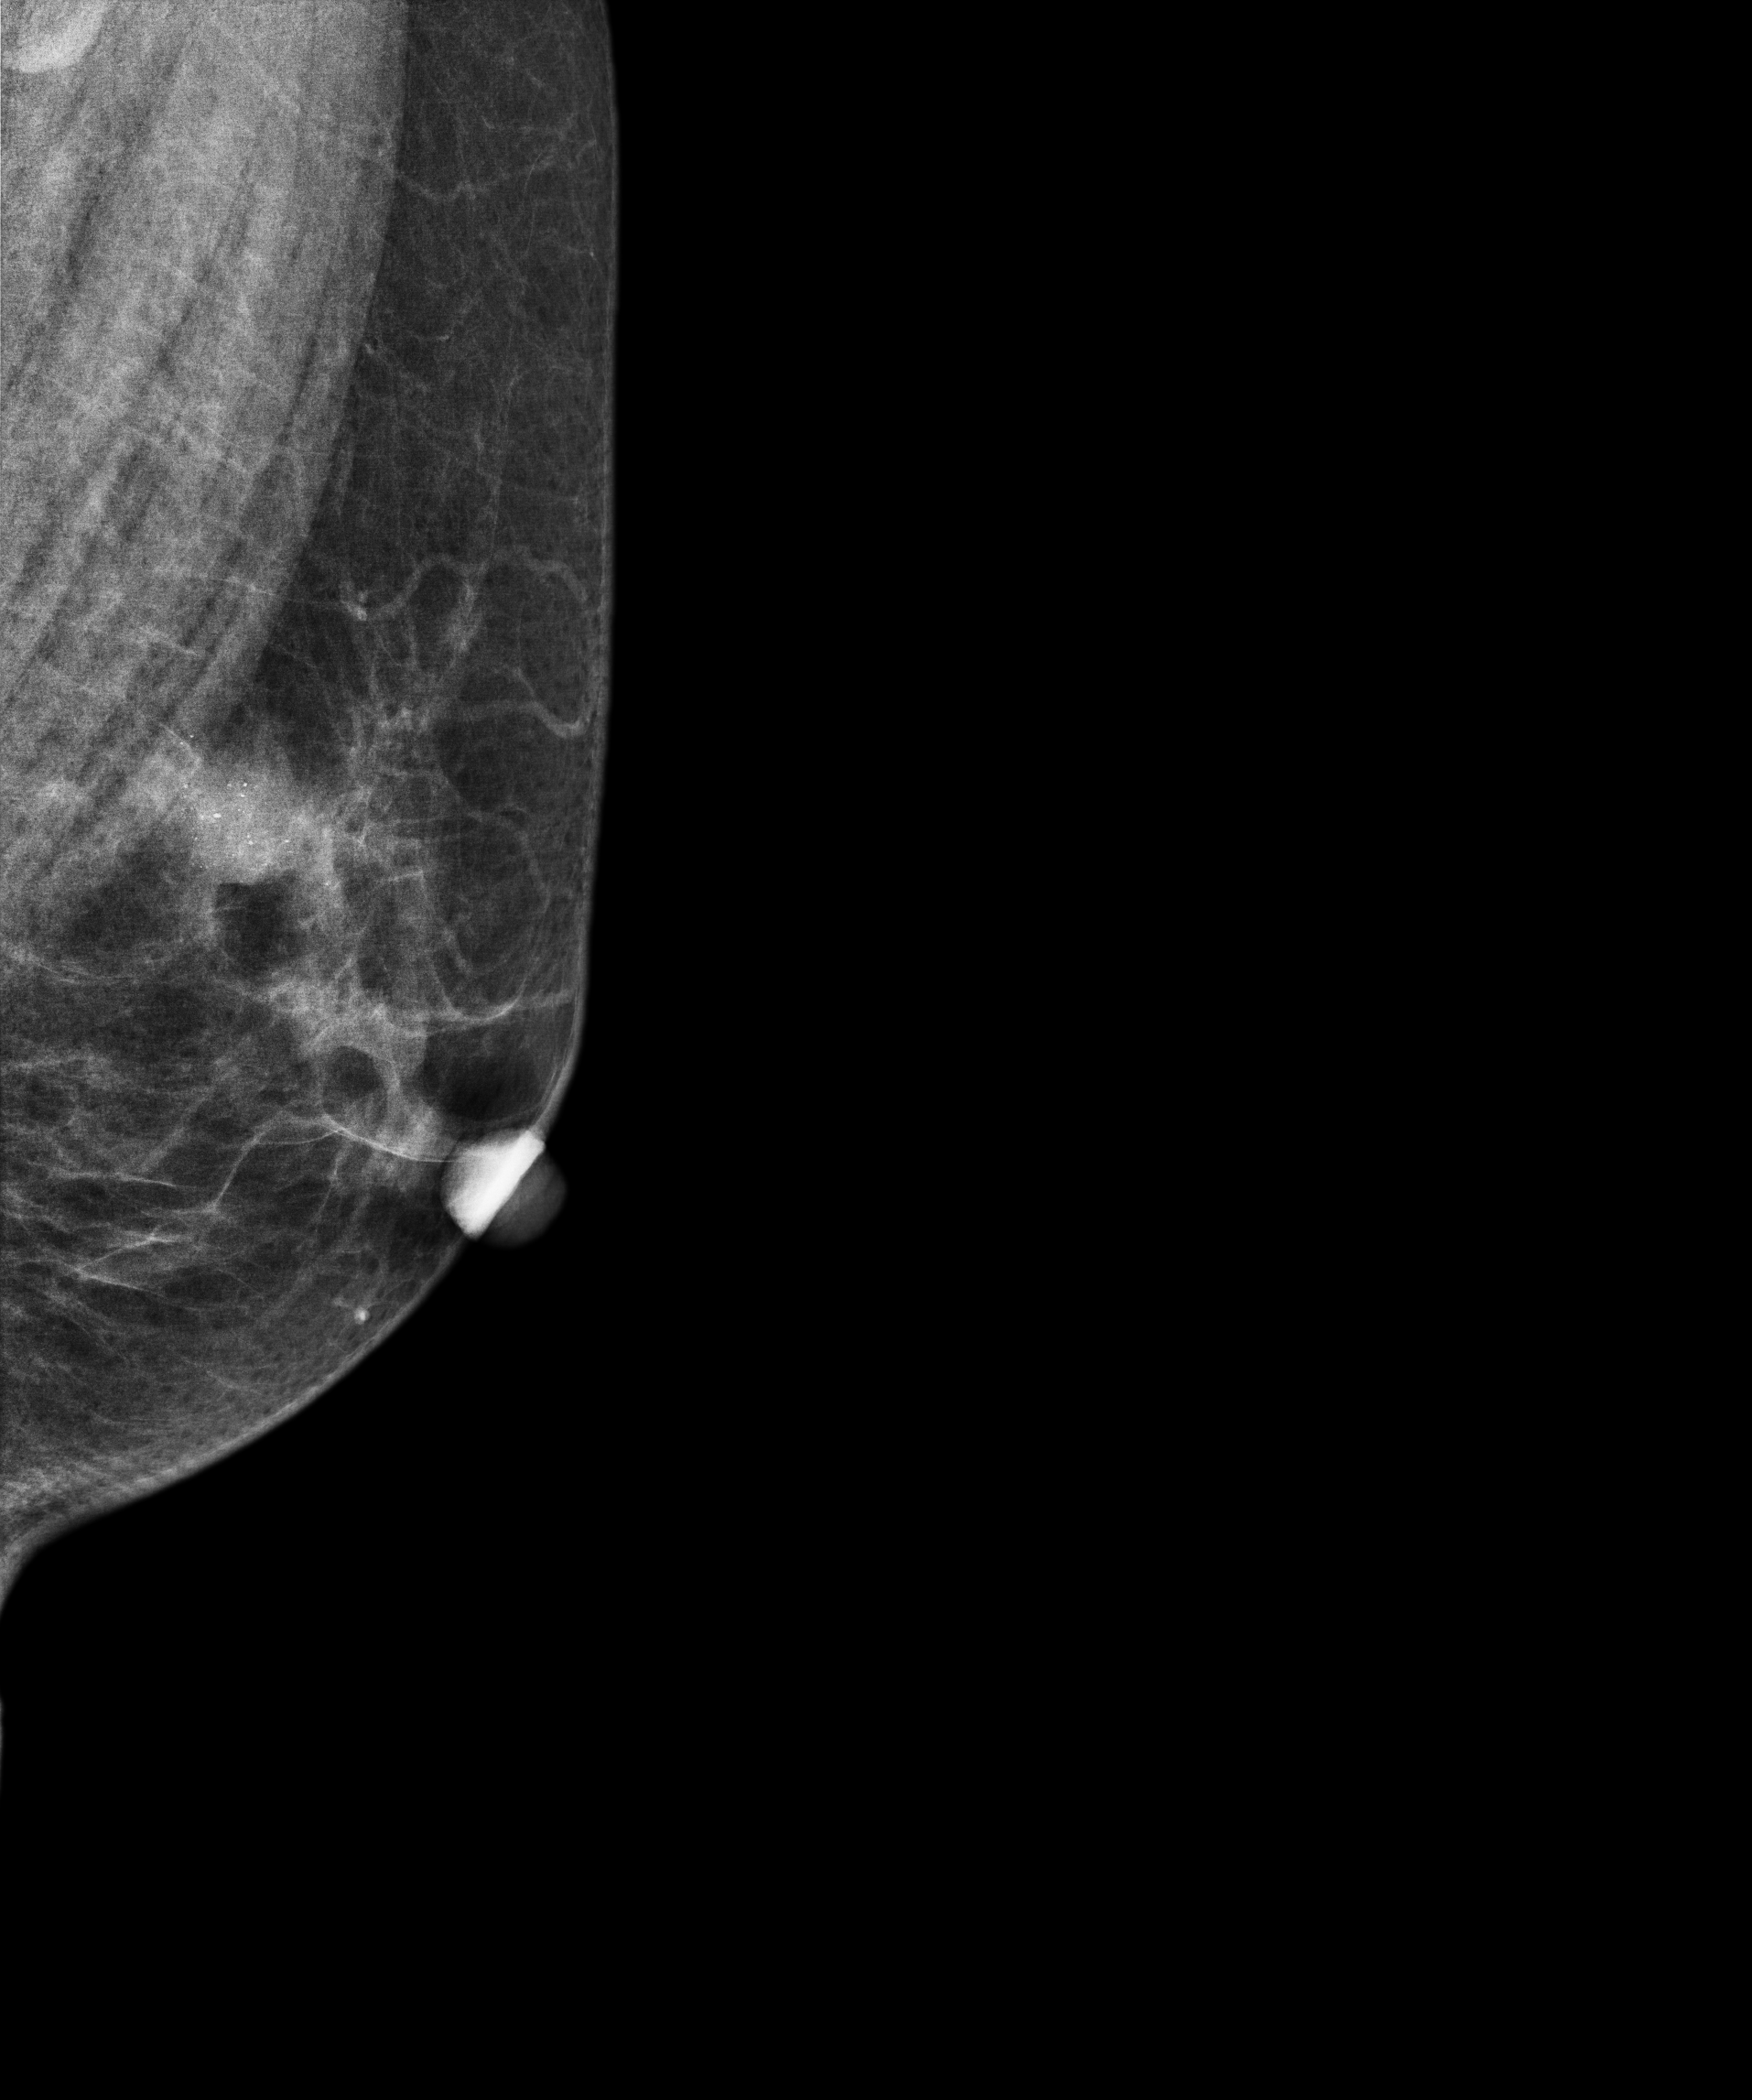
Mammogram, left breast, MLO view. 58-year-old patient.
This breast has a mass and calcifications, biopsy-proven malignant.